Mammogram — left CC. 40 y/o patient.
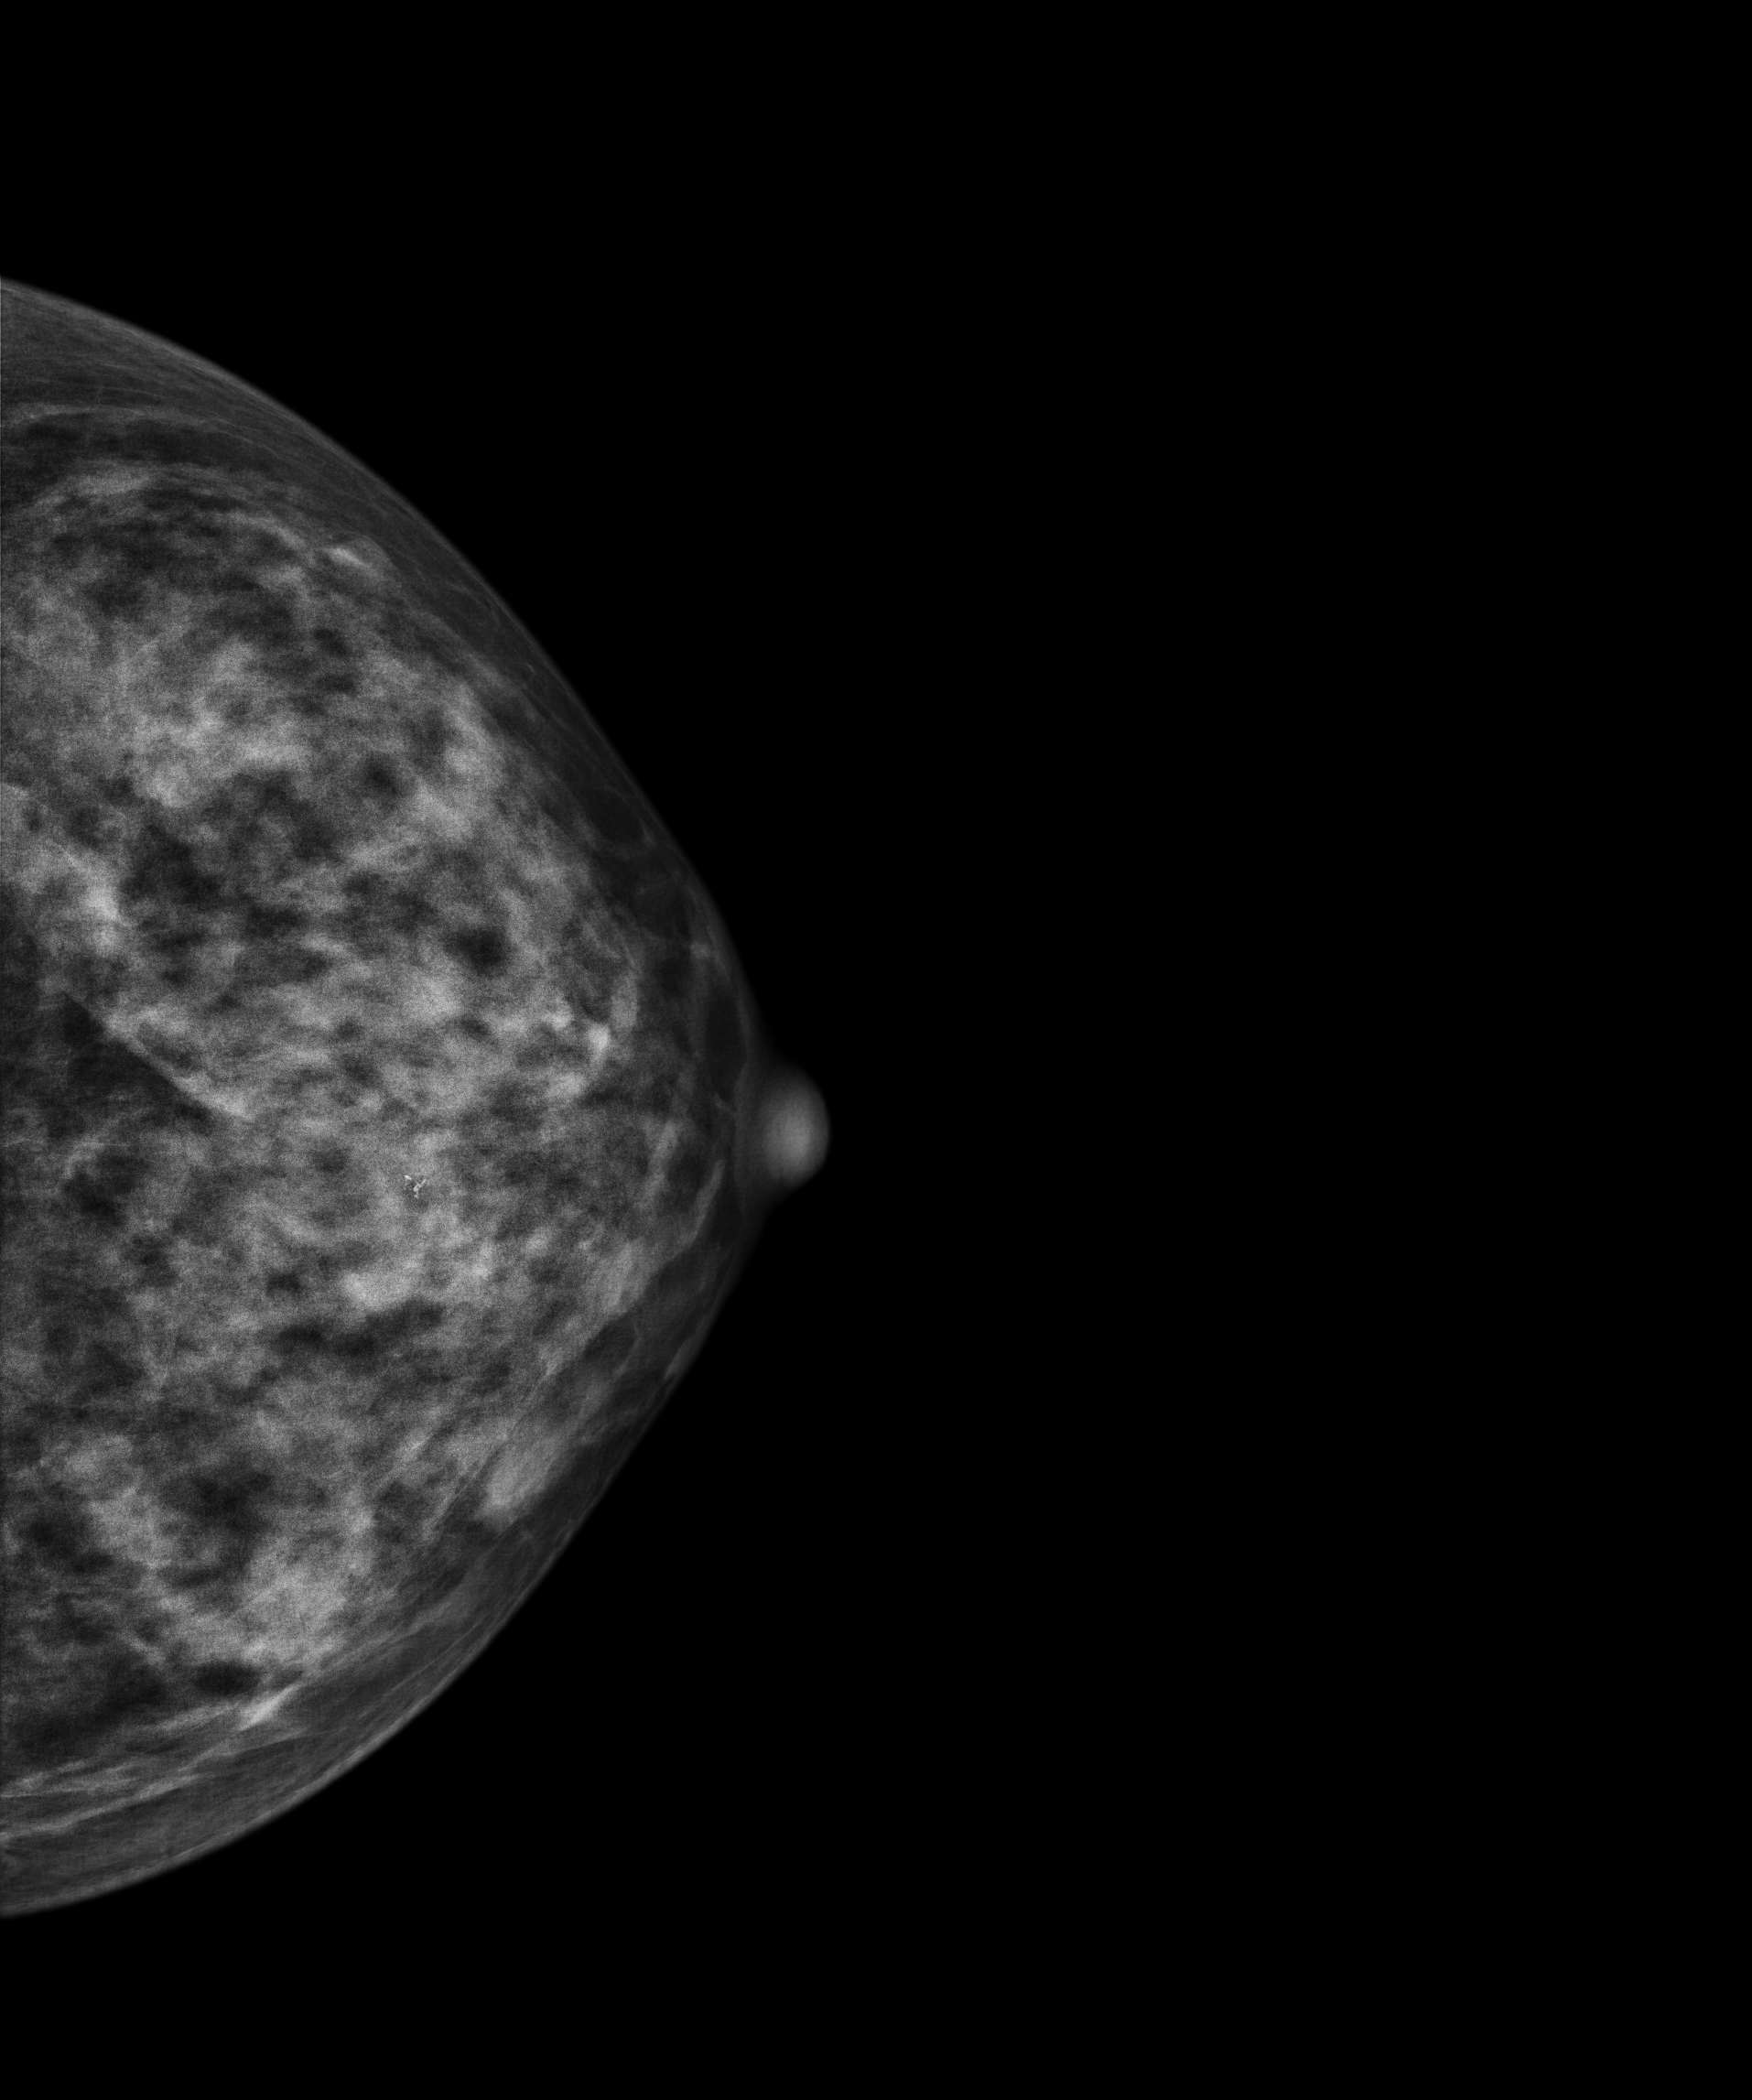
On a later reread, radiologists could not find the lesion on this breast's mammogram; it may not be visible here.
This breast has calcifications, histologically confirmed benign.